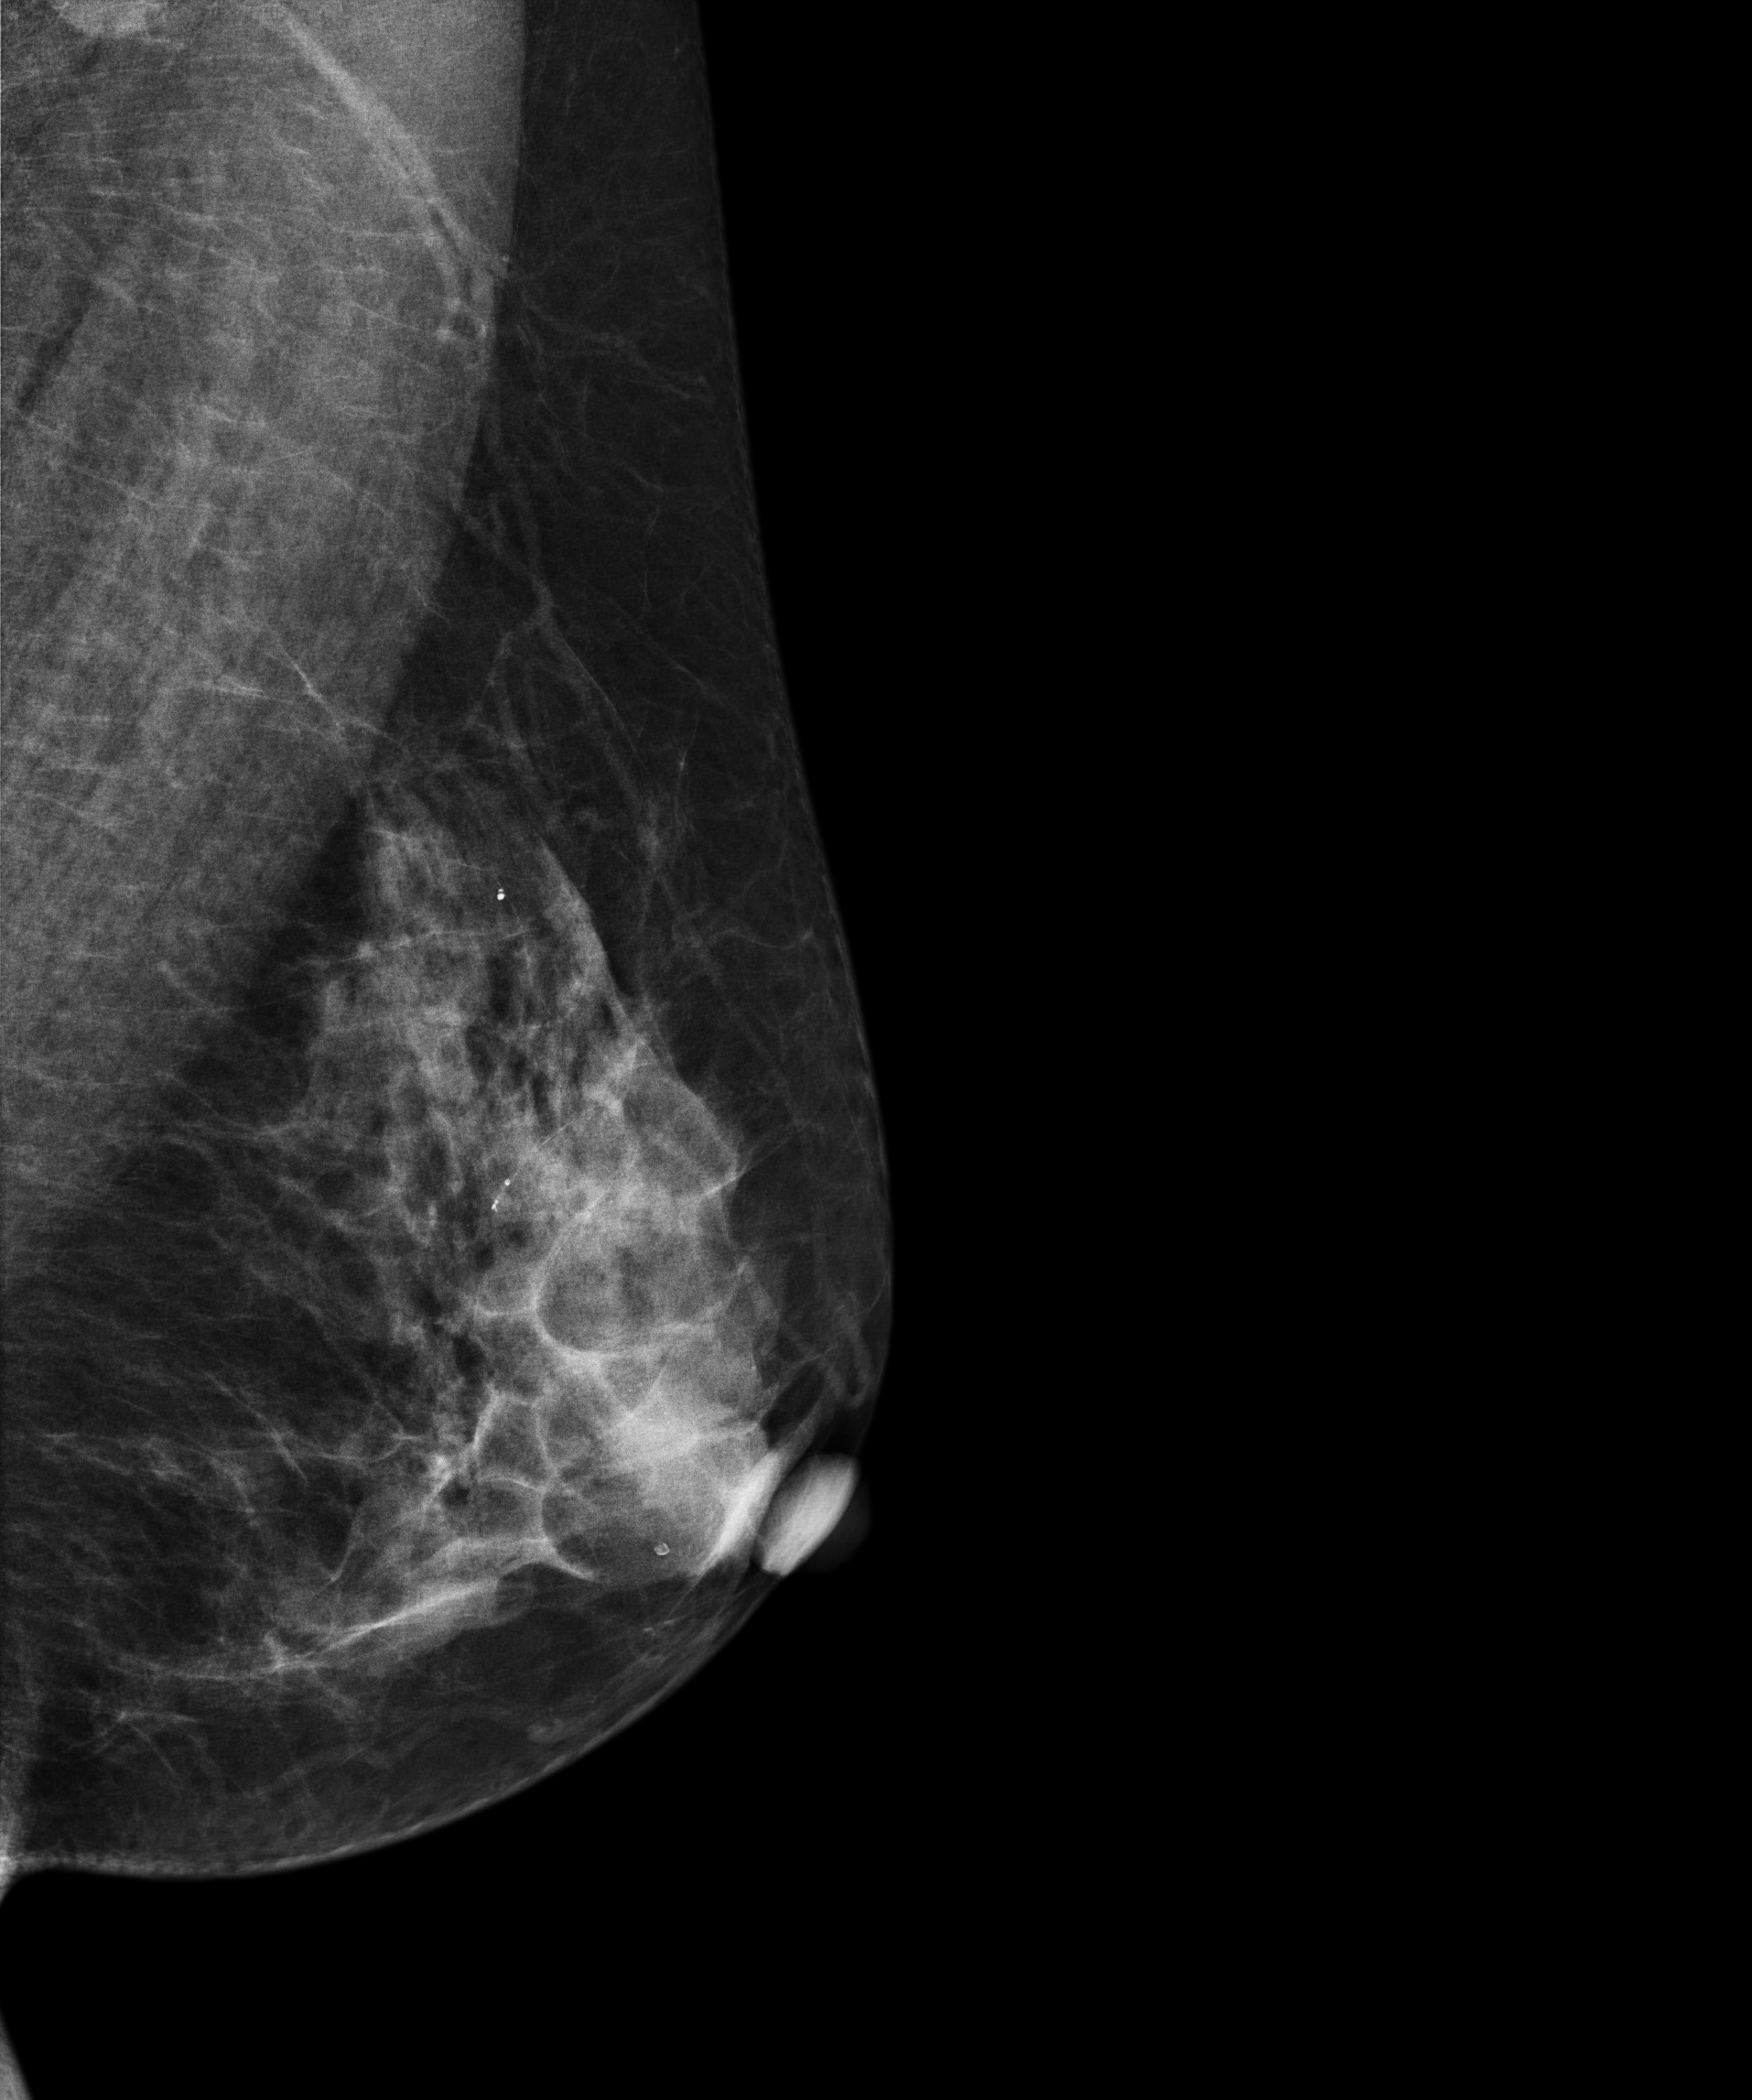
Mammogram, left breast, medio-lateral oblique view. 62 y/o patient.
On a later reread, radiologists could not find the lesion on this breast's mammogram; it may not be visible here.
This breast has a mass and calcifications, pathology-confirmed malignant.